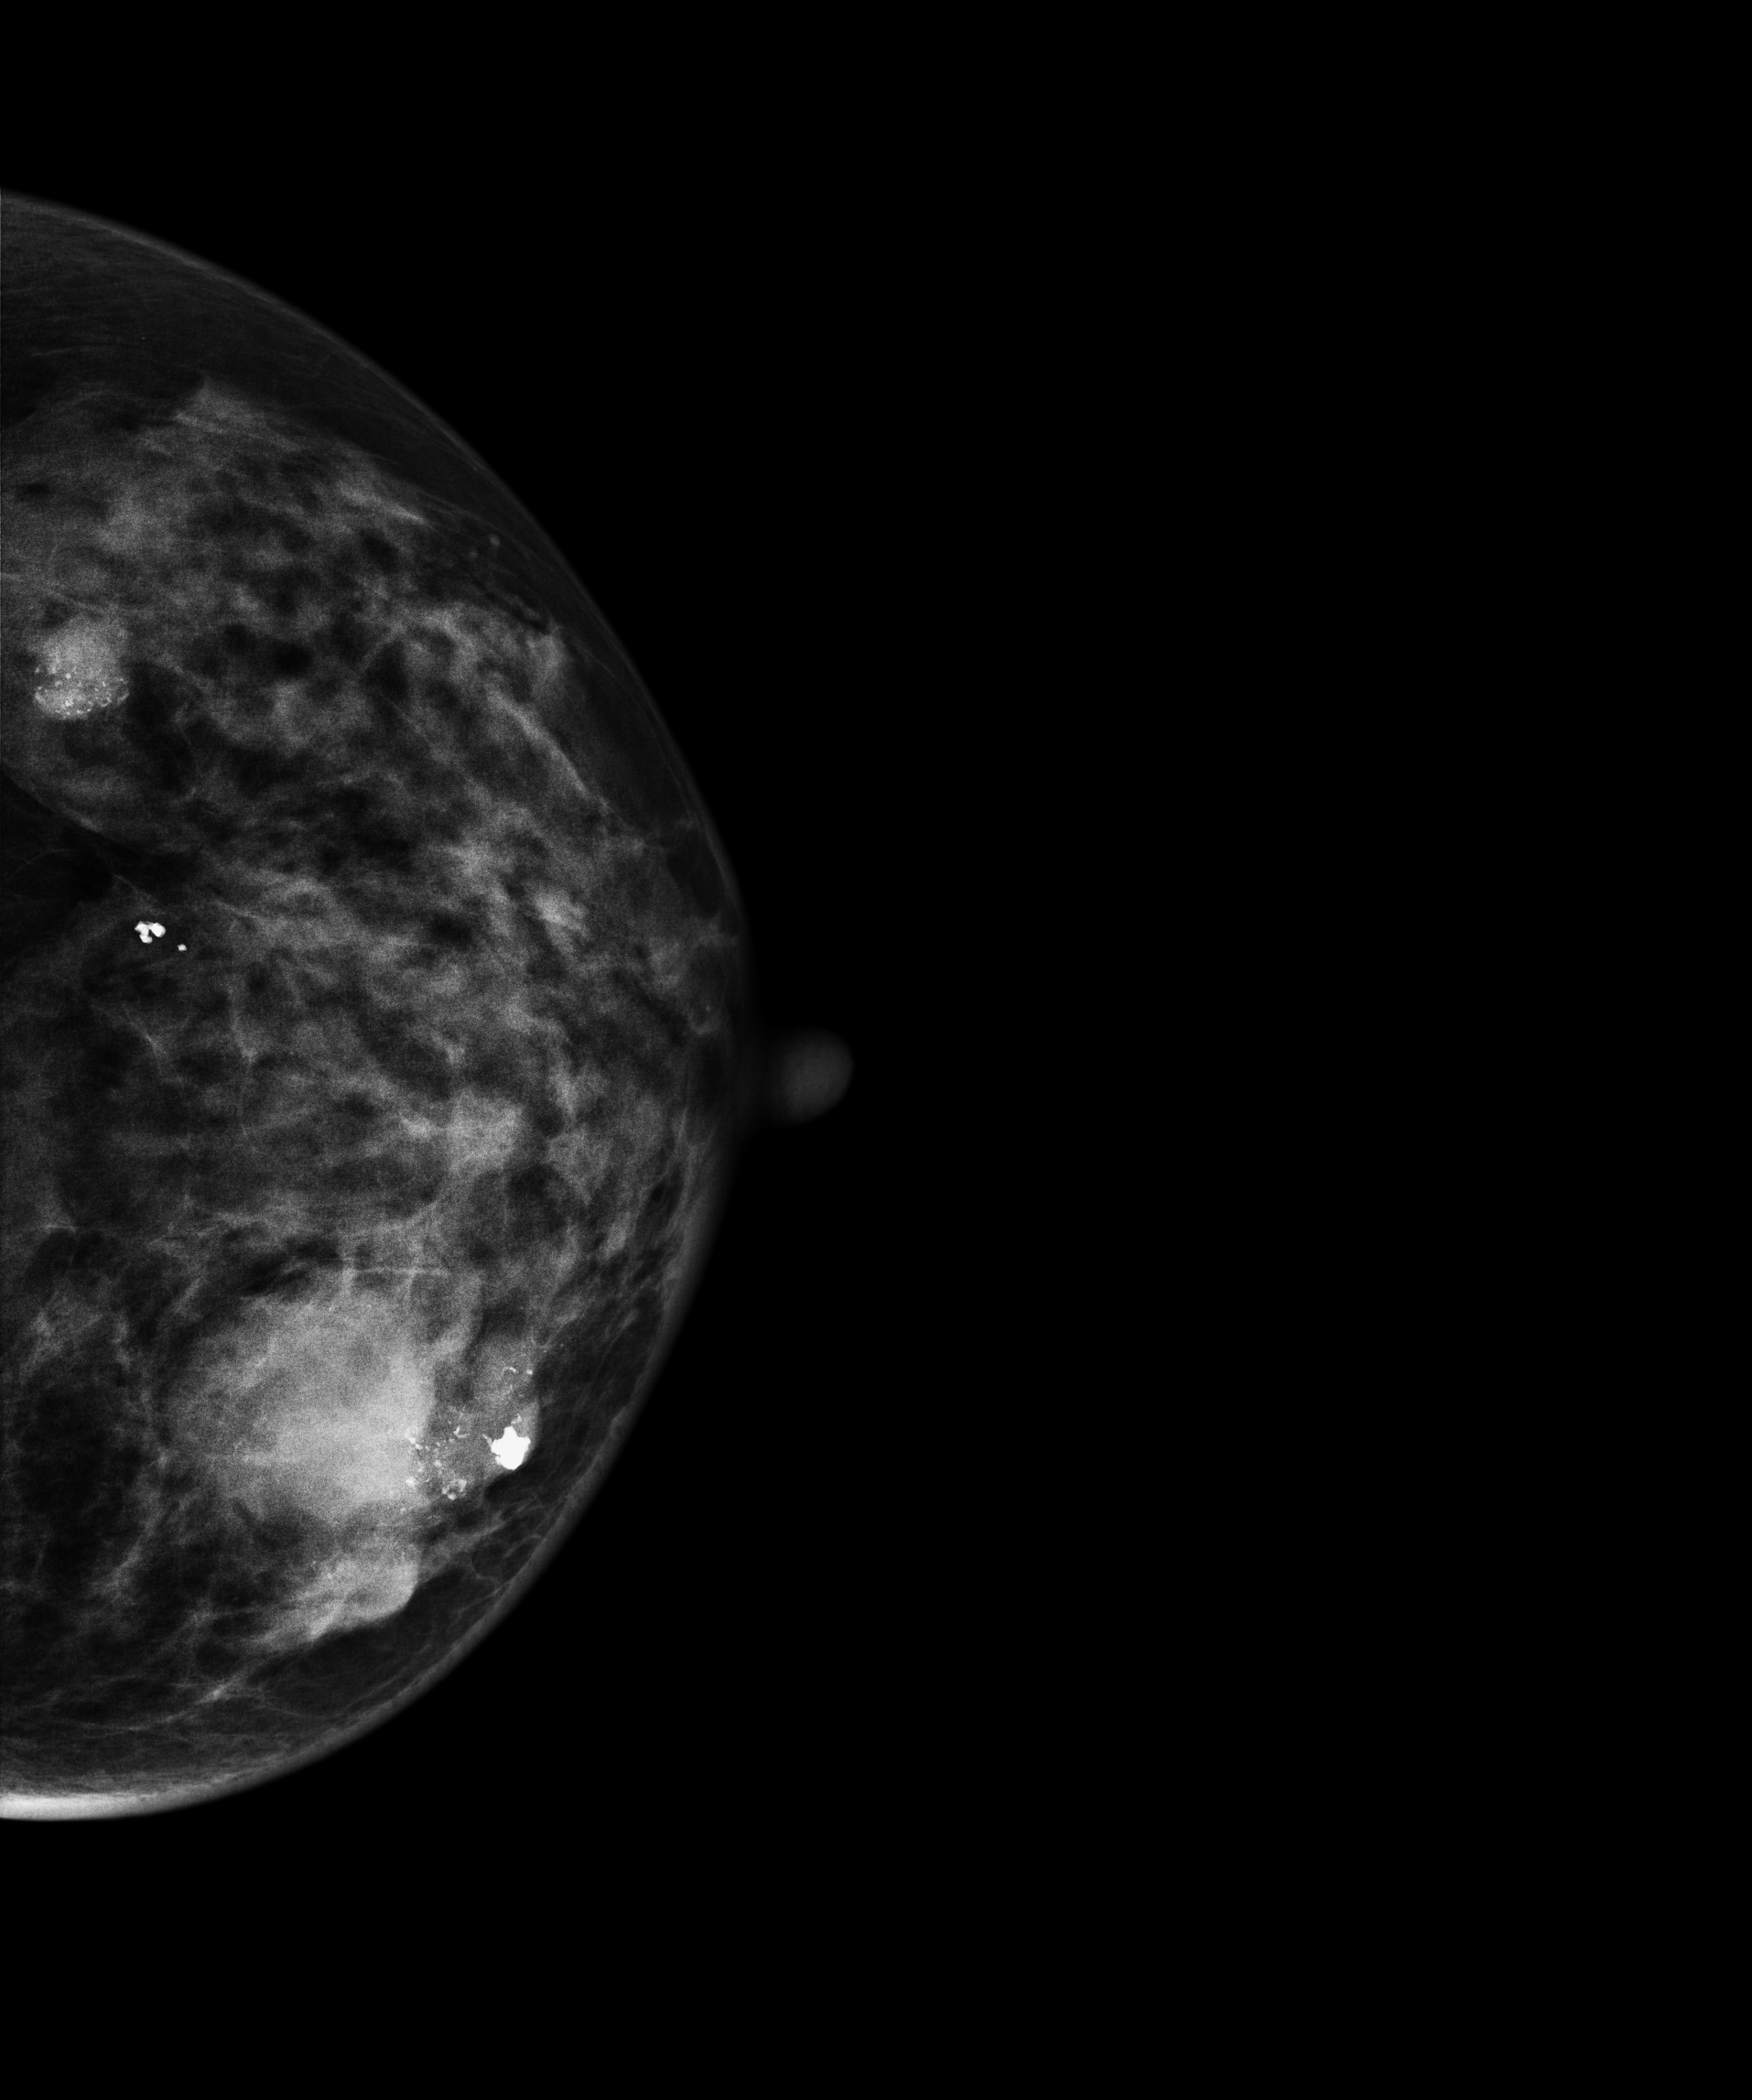
Left-breast mammogram, CC. Patient age 49.
This breast has a mass and calcifications, biopsy-proven malignant.